CC mammogram of the left breast. 55 y/o patient.
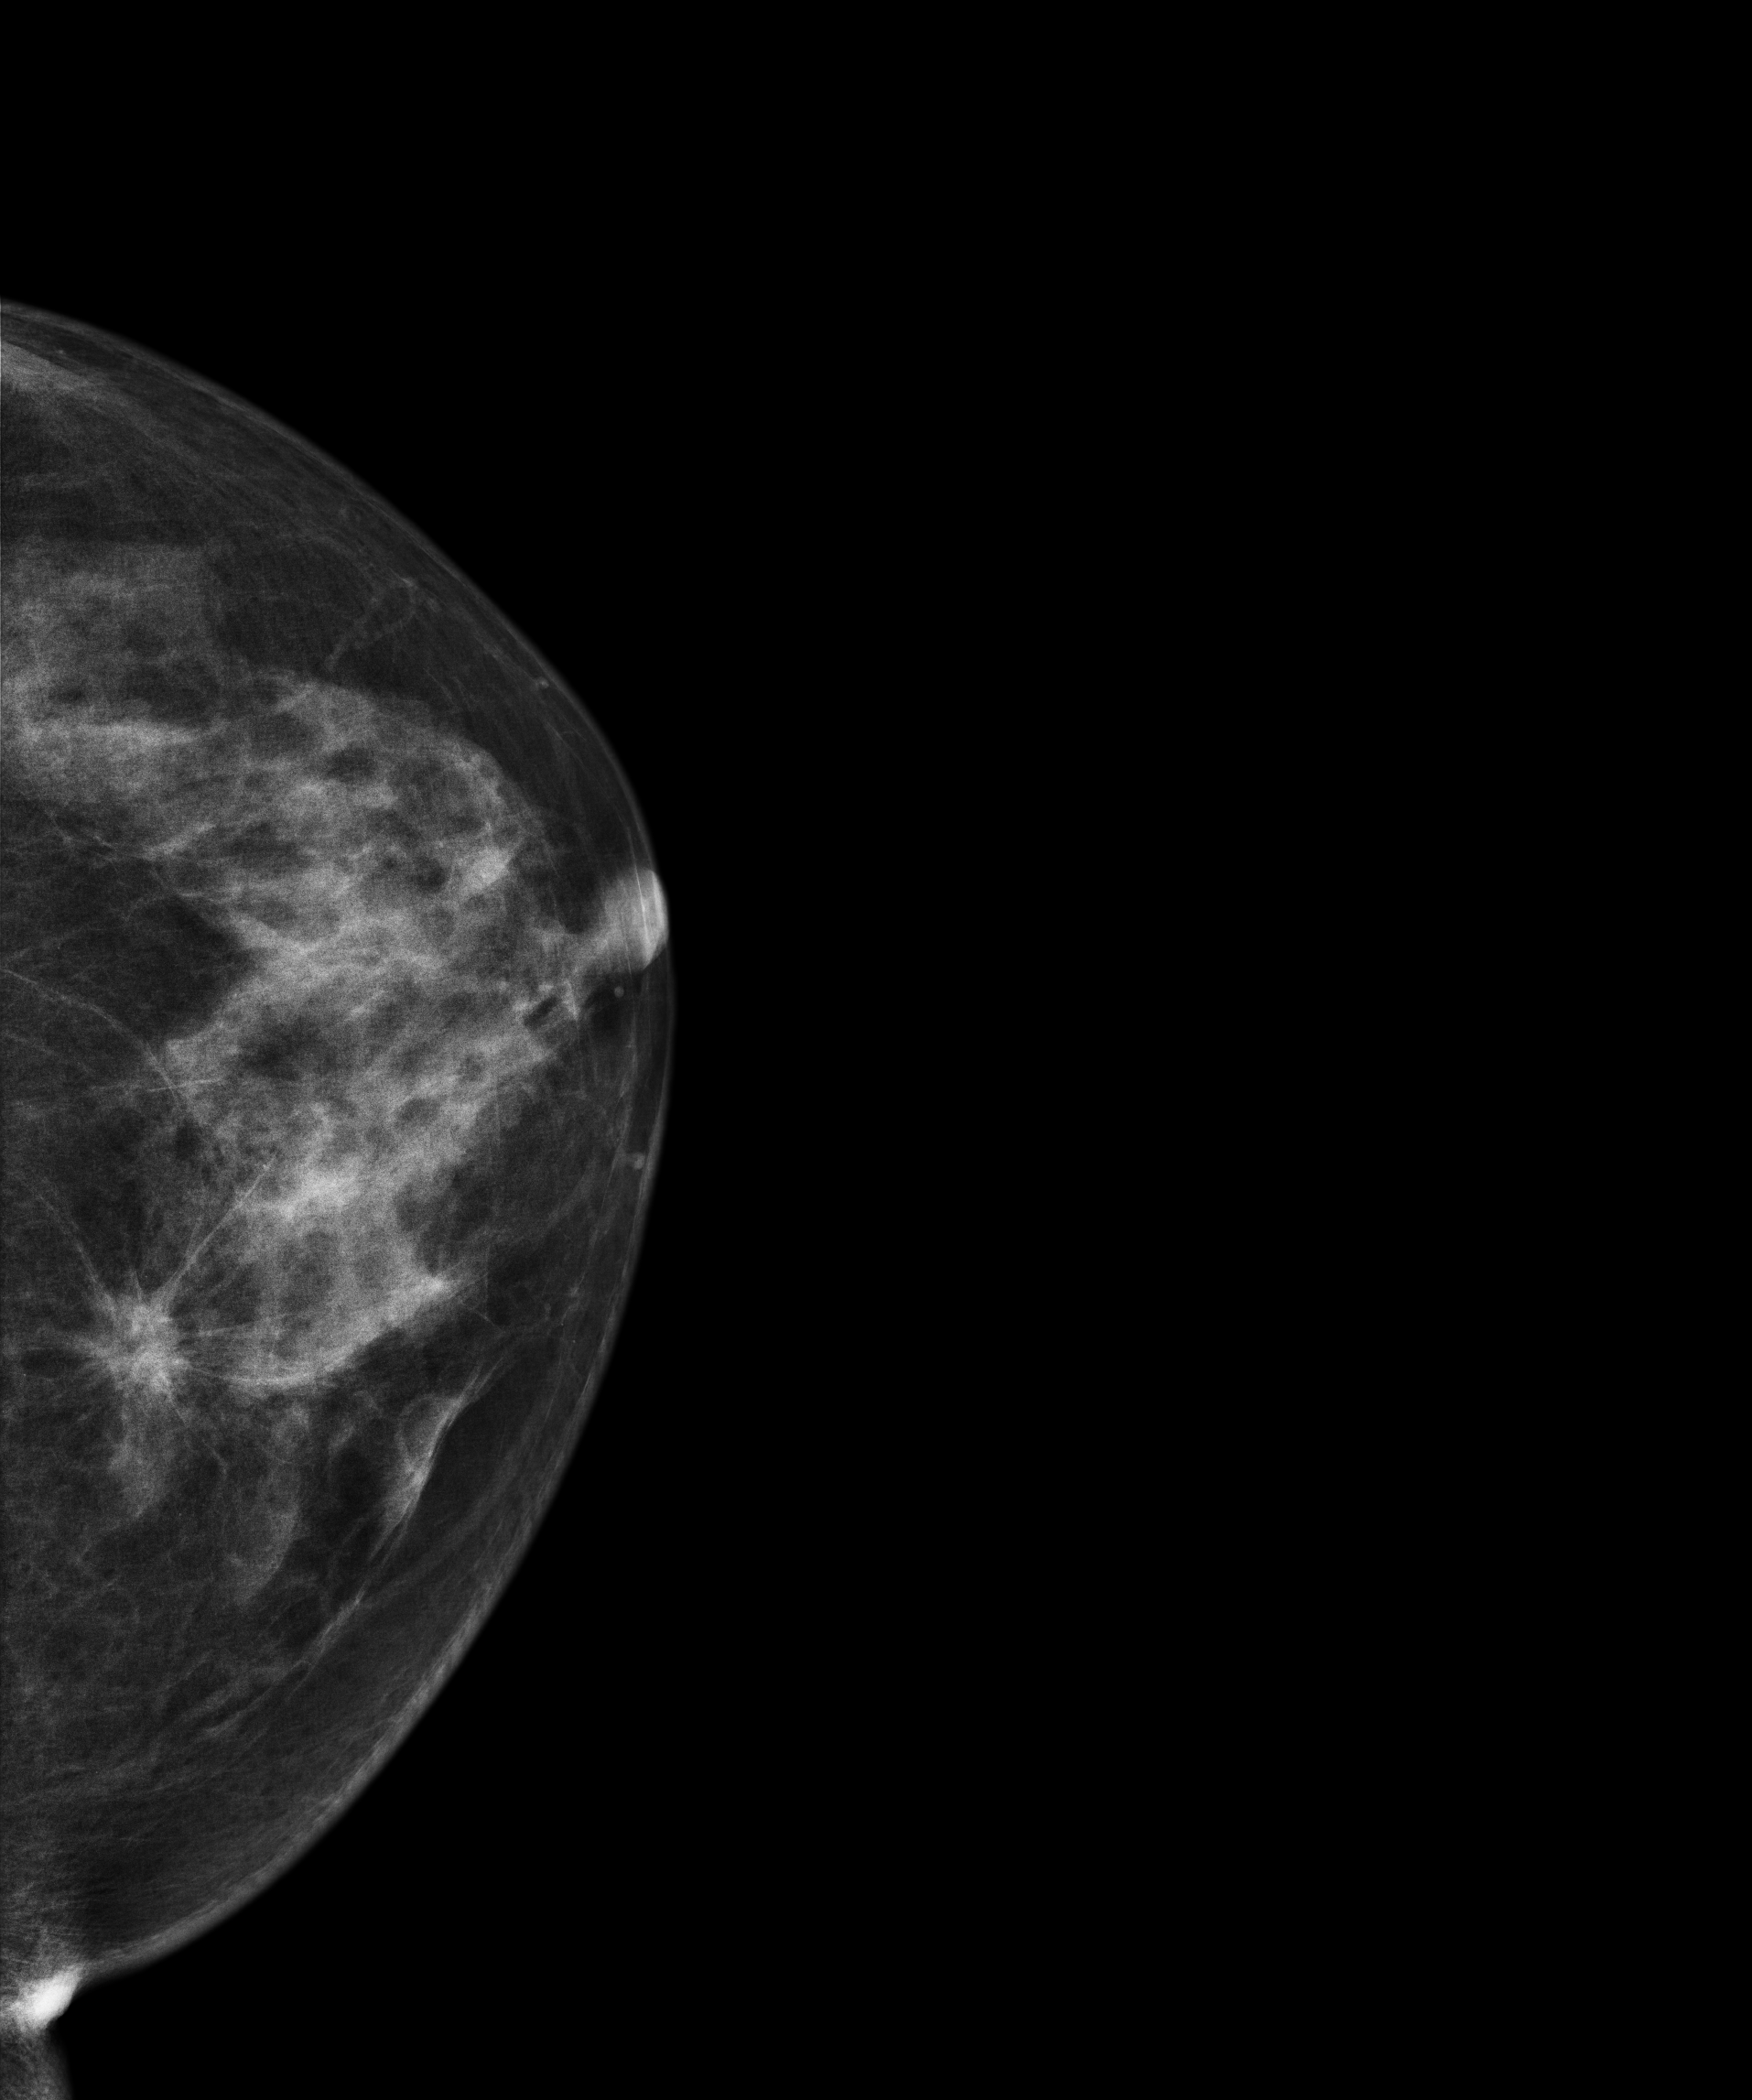
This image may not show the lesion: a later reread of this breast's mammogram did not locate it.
This breast has a mass, biopsy-confirmed malignant. Molecular subtype: luminal B.